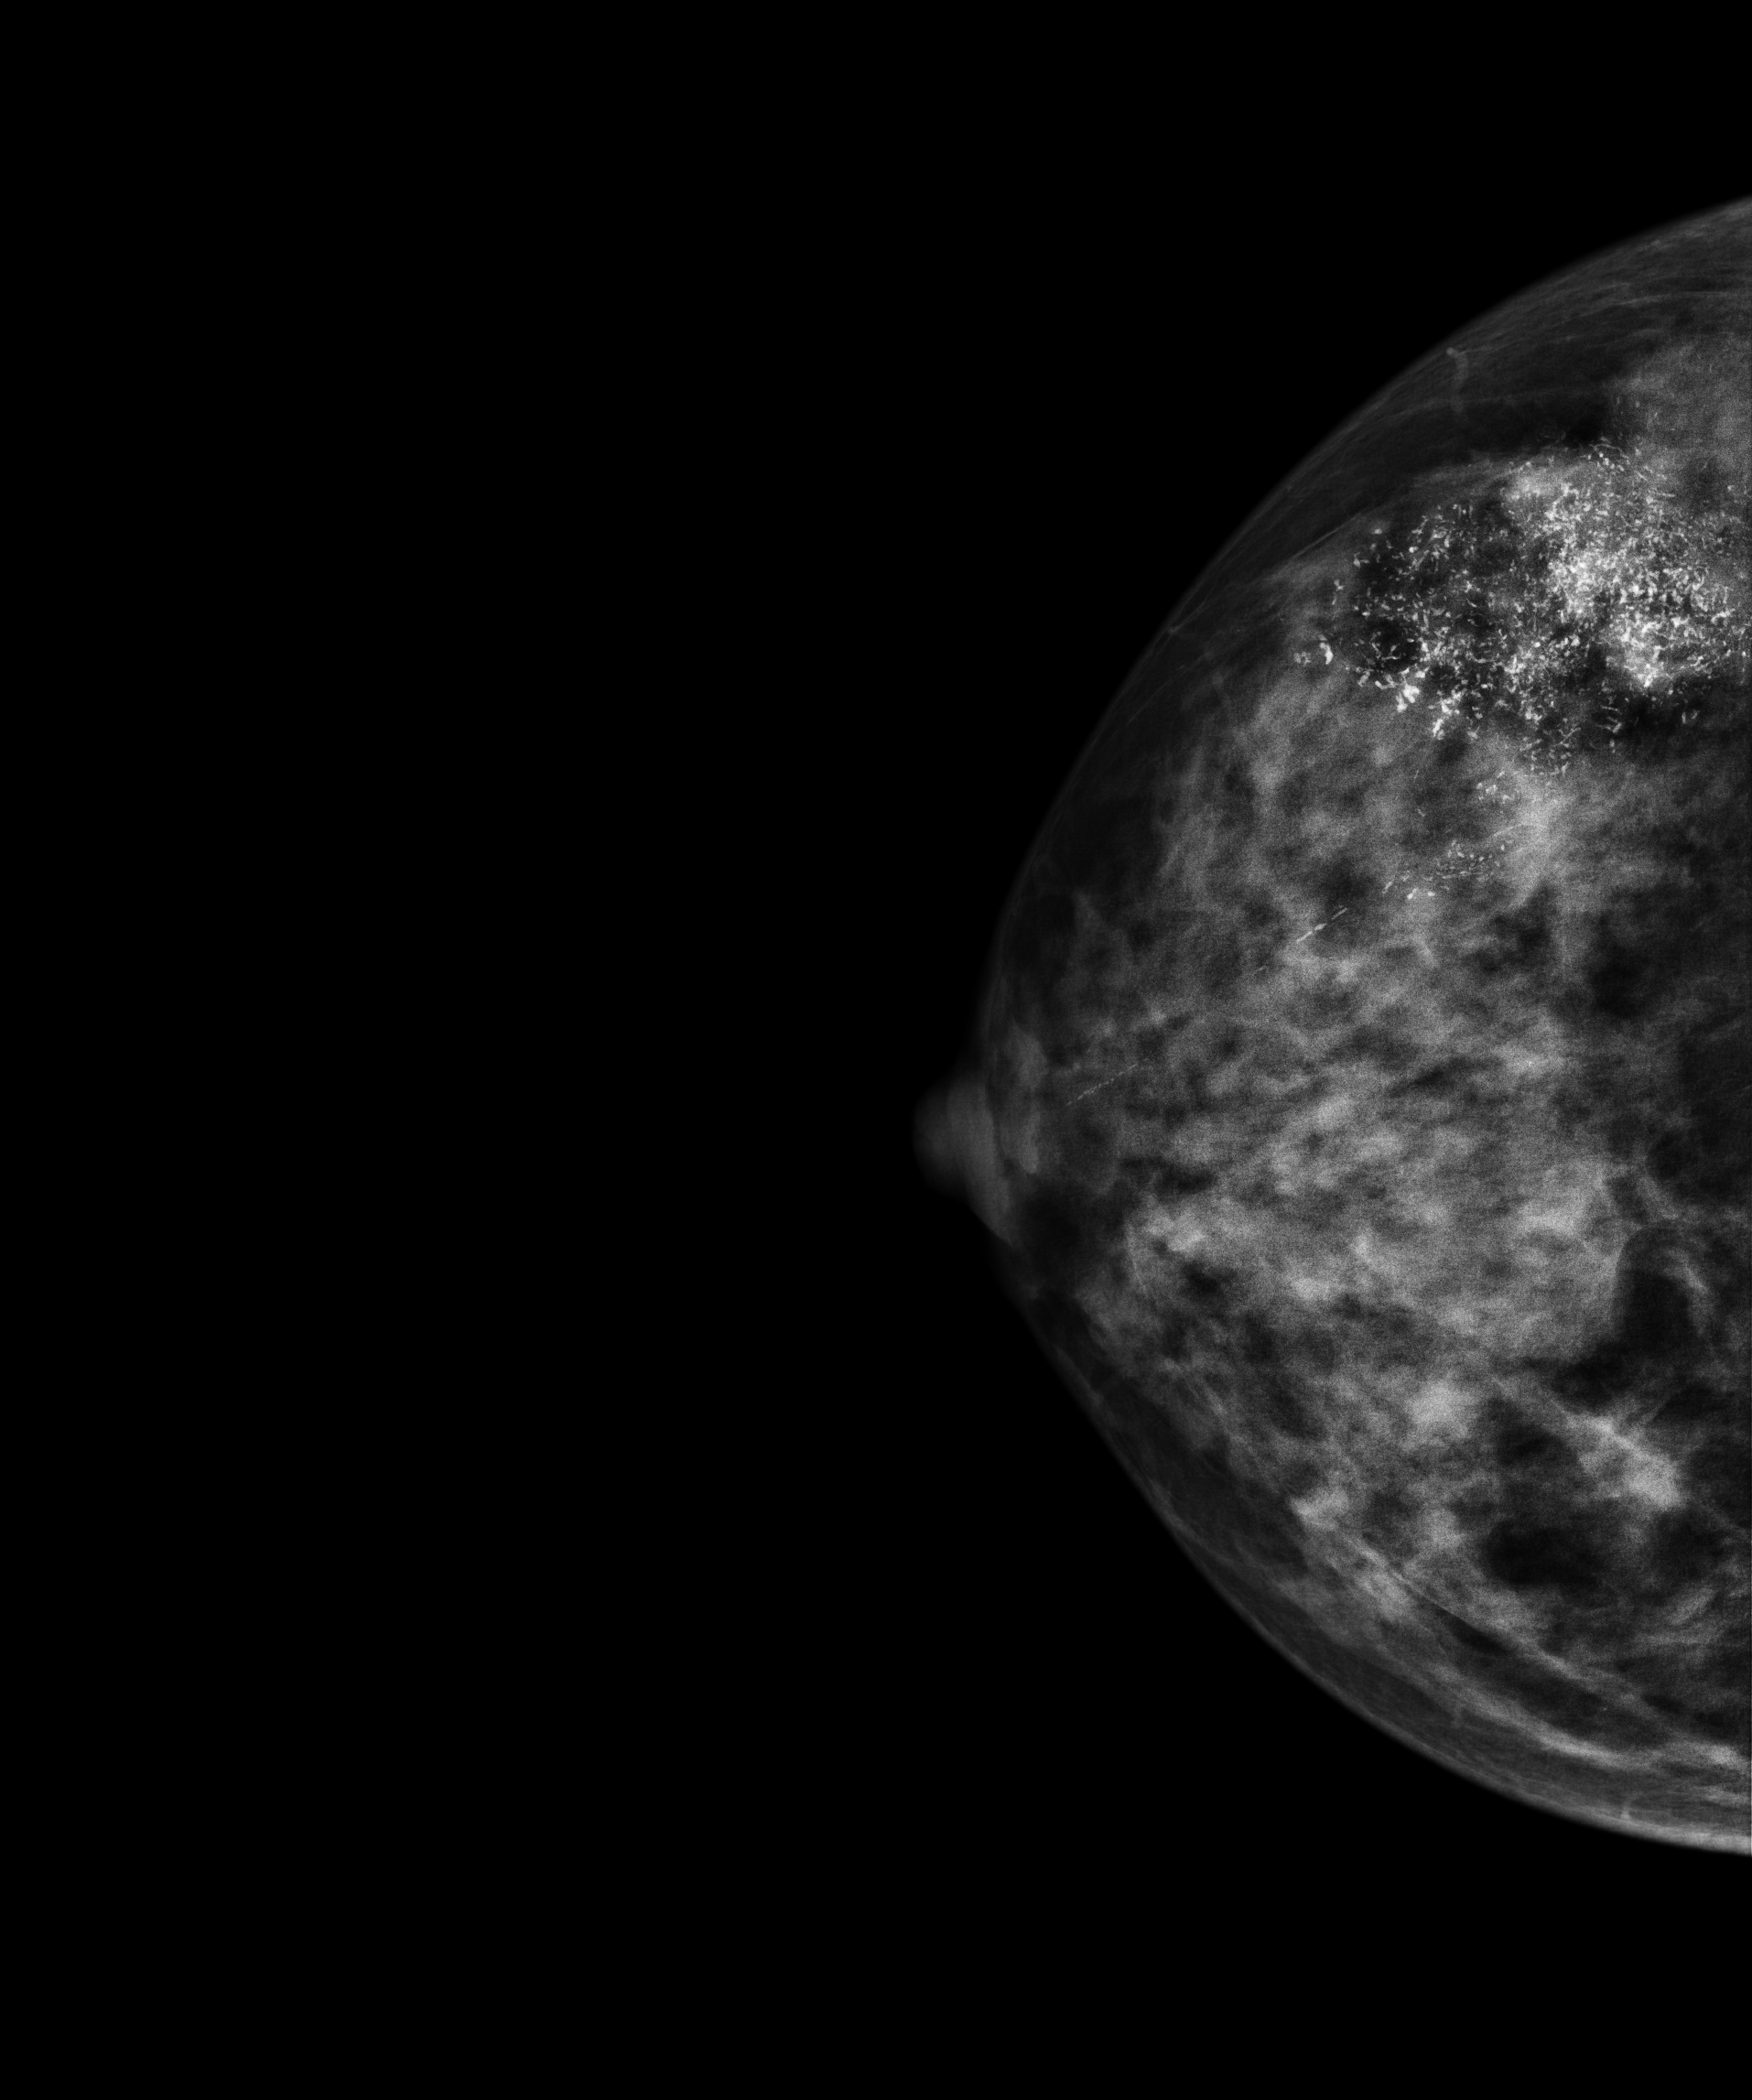
Digital mammography. Right breast, cranio-caudal projection. 40-year-old patient.
This breast has calcifications, biopsy-proven malignant.